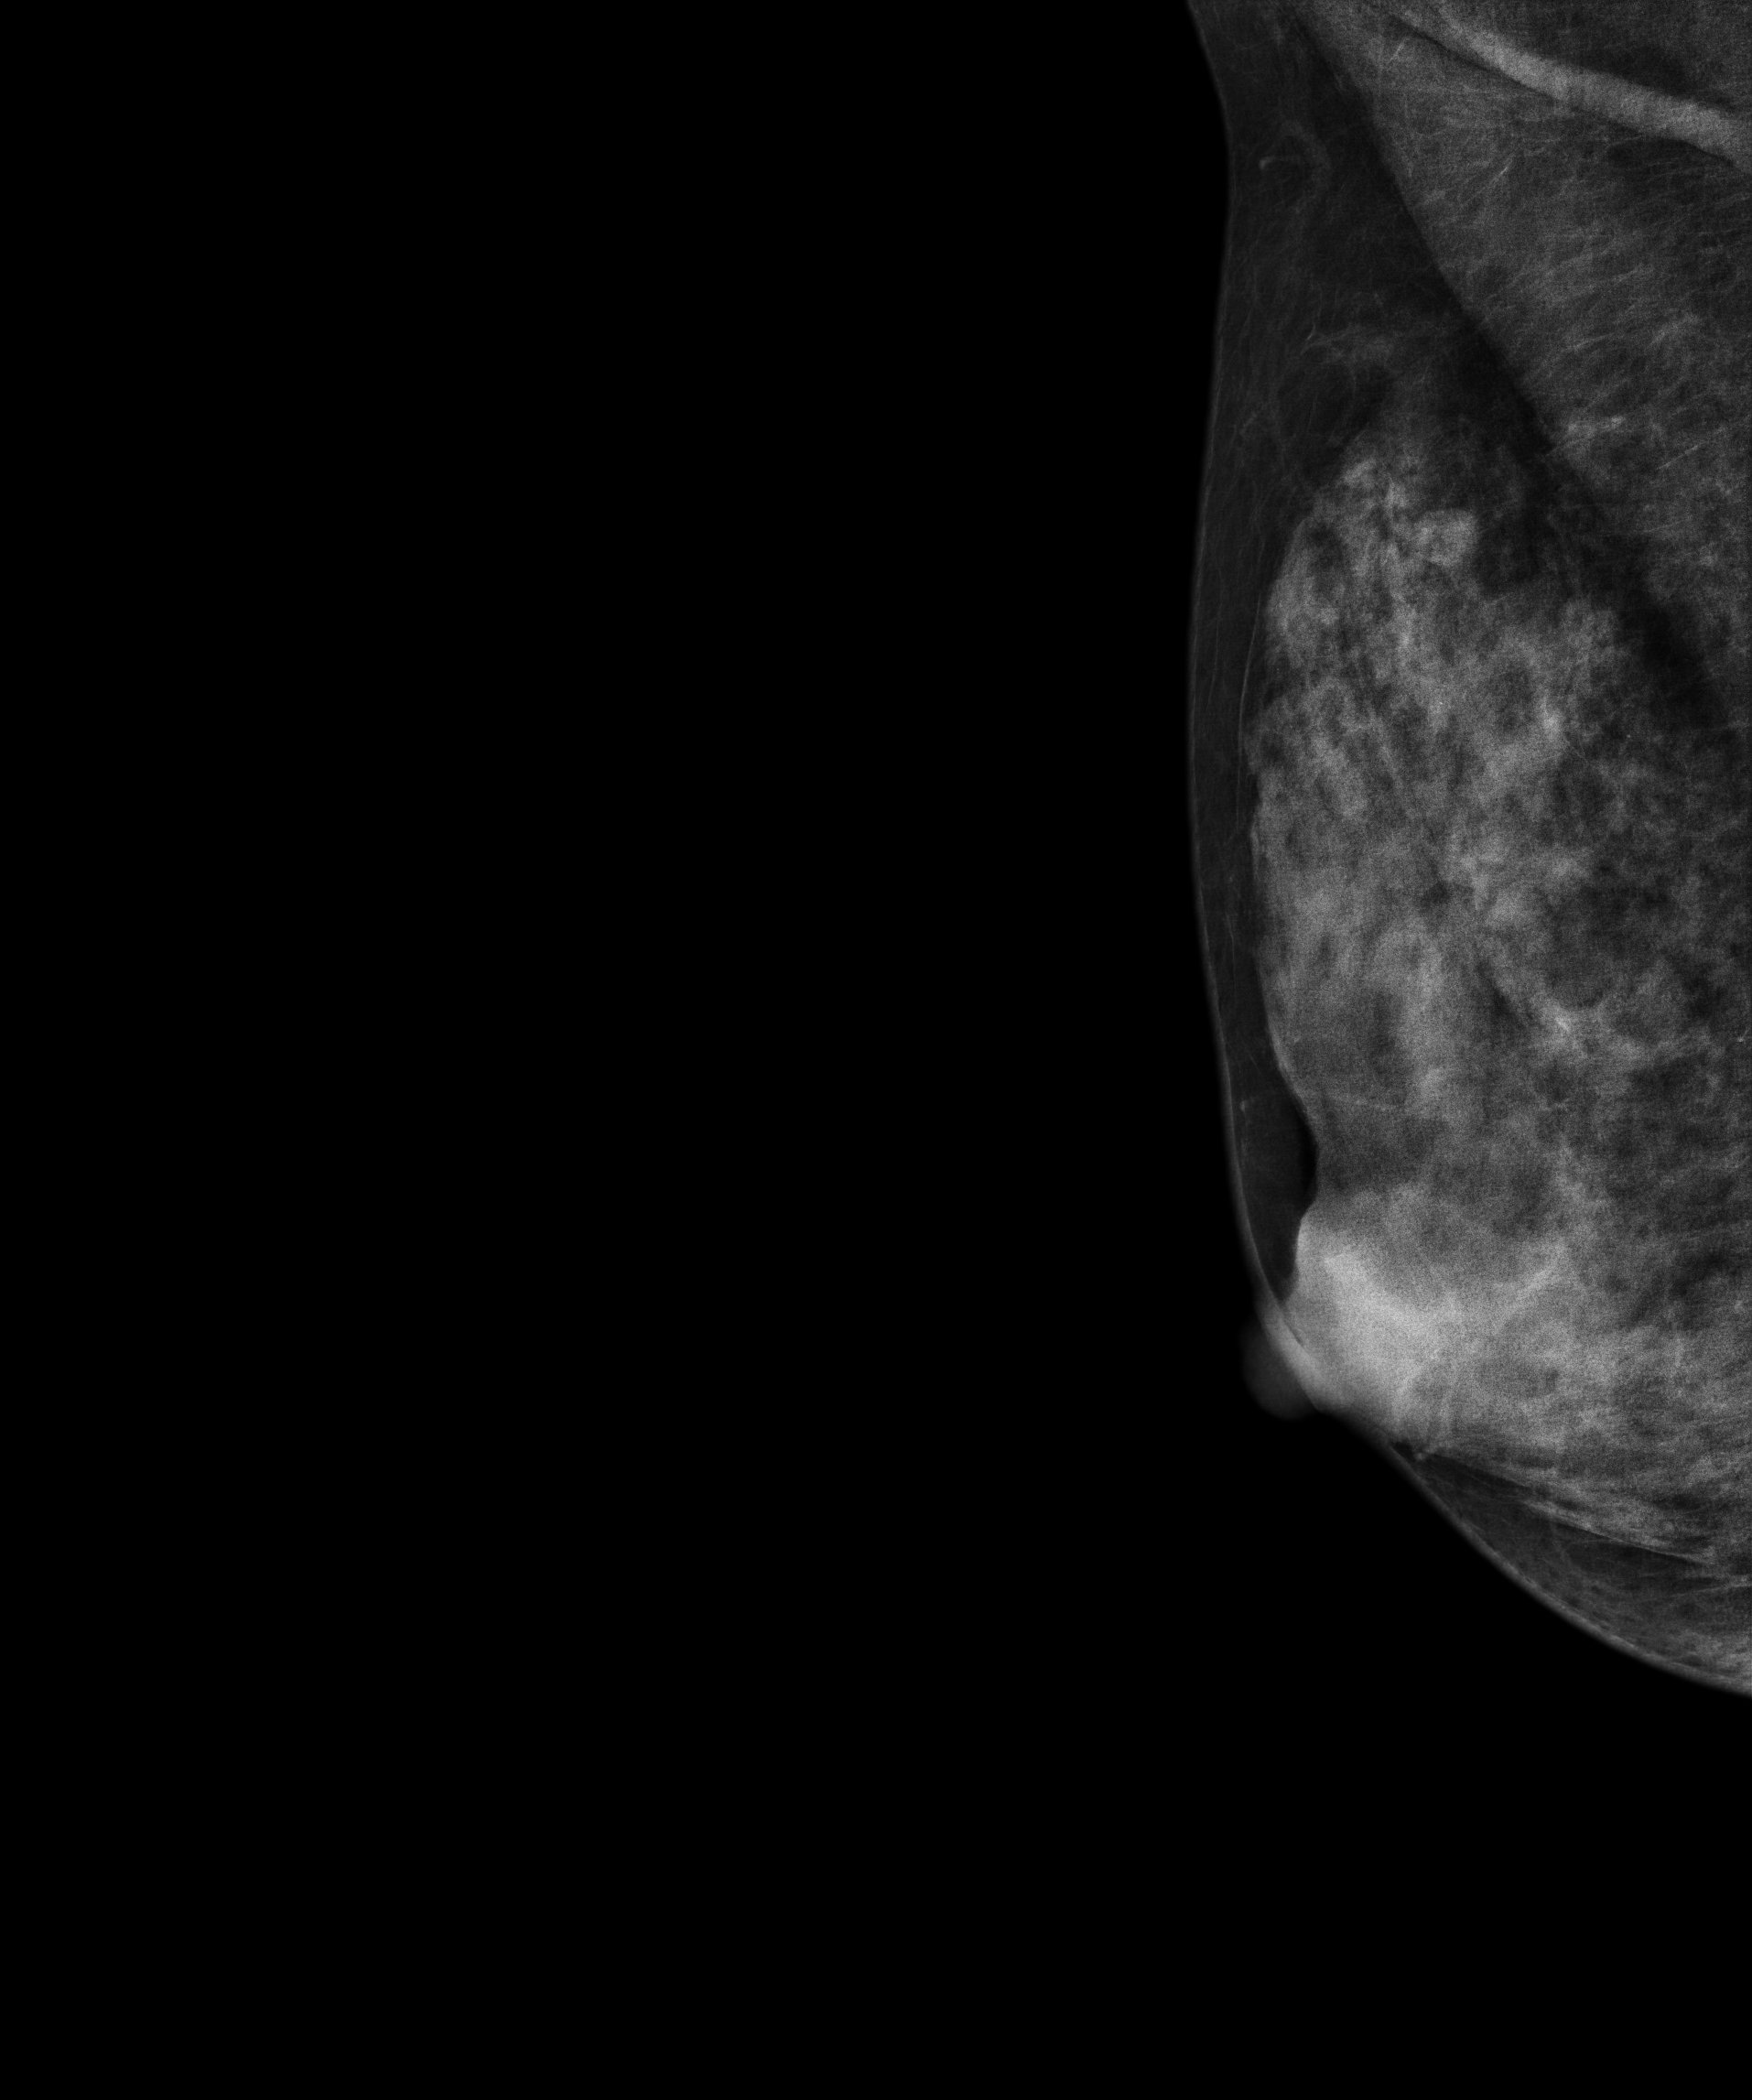
Mammogram, right breast, medio-lateral oblique view. 35-year-old patient.
Contralateral breast — no documented abnormality on this side.